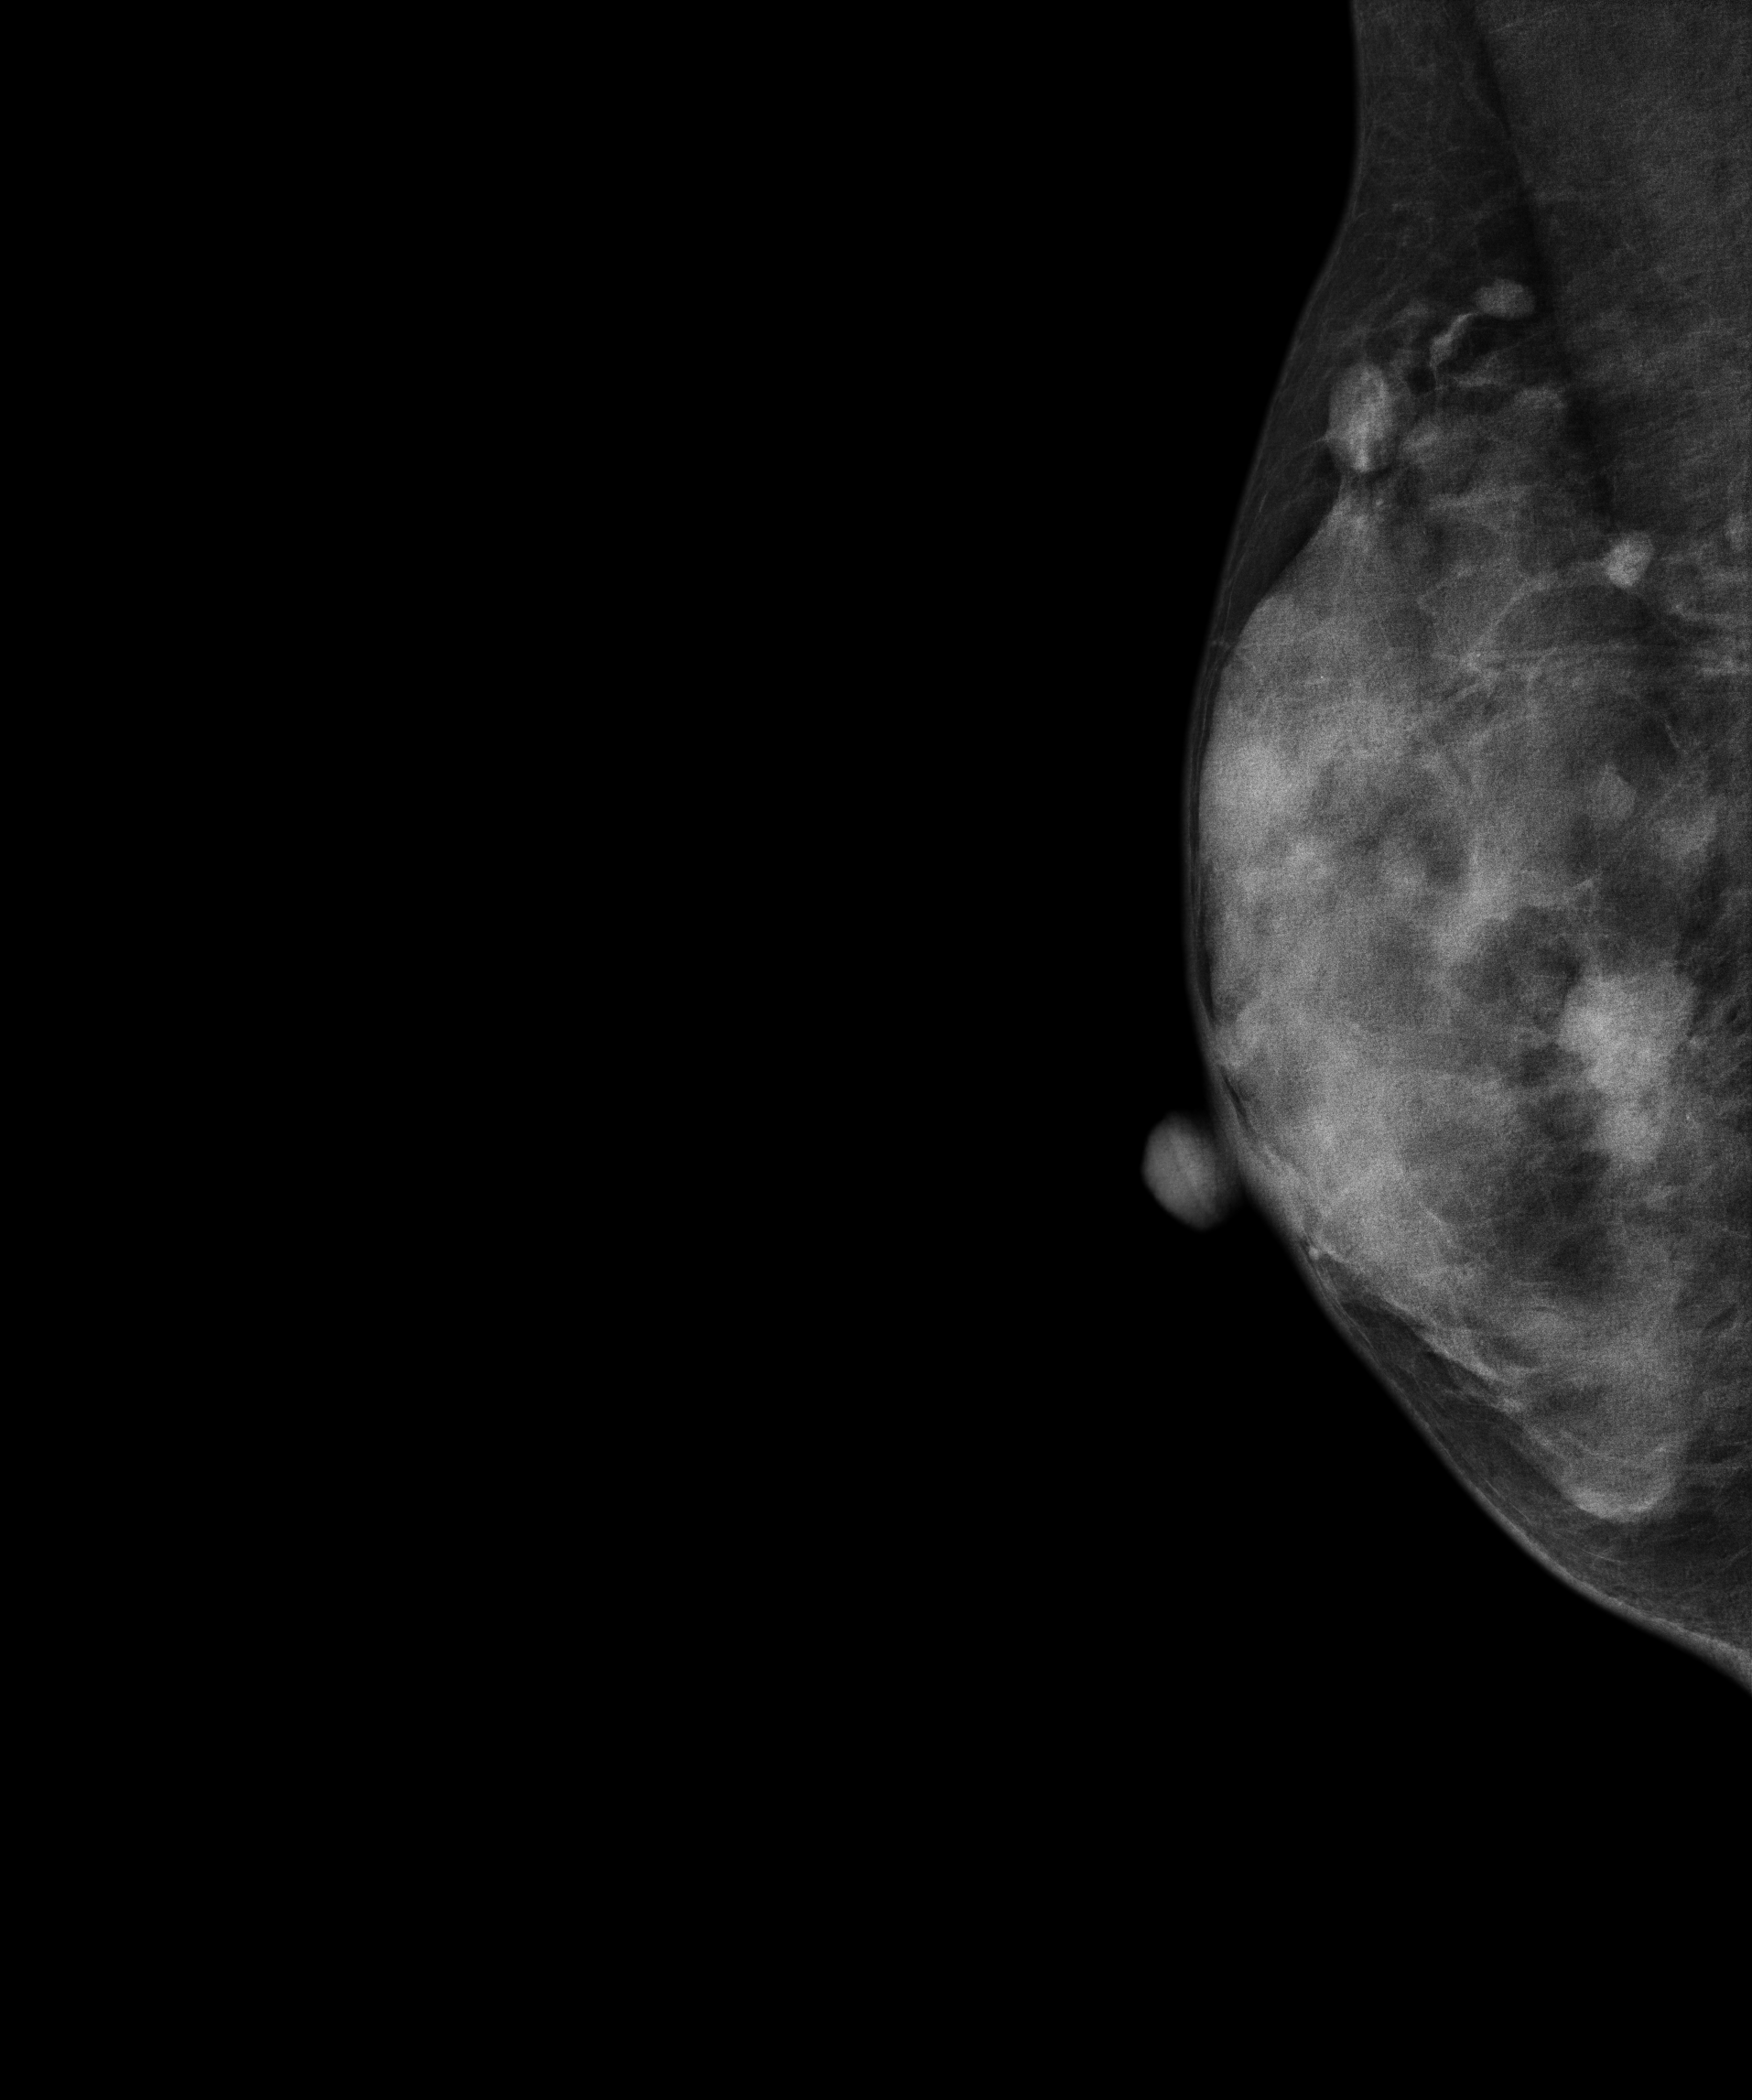
Mammogram, right breast, MLO view. Patient age 31.
This breast has a mass, pathology-confirmed malignant. Molecular subtype: luminal B.